Mammogram — right CC. 42-year-old patient.
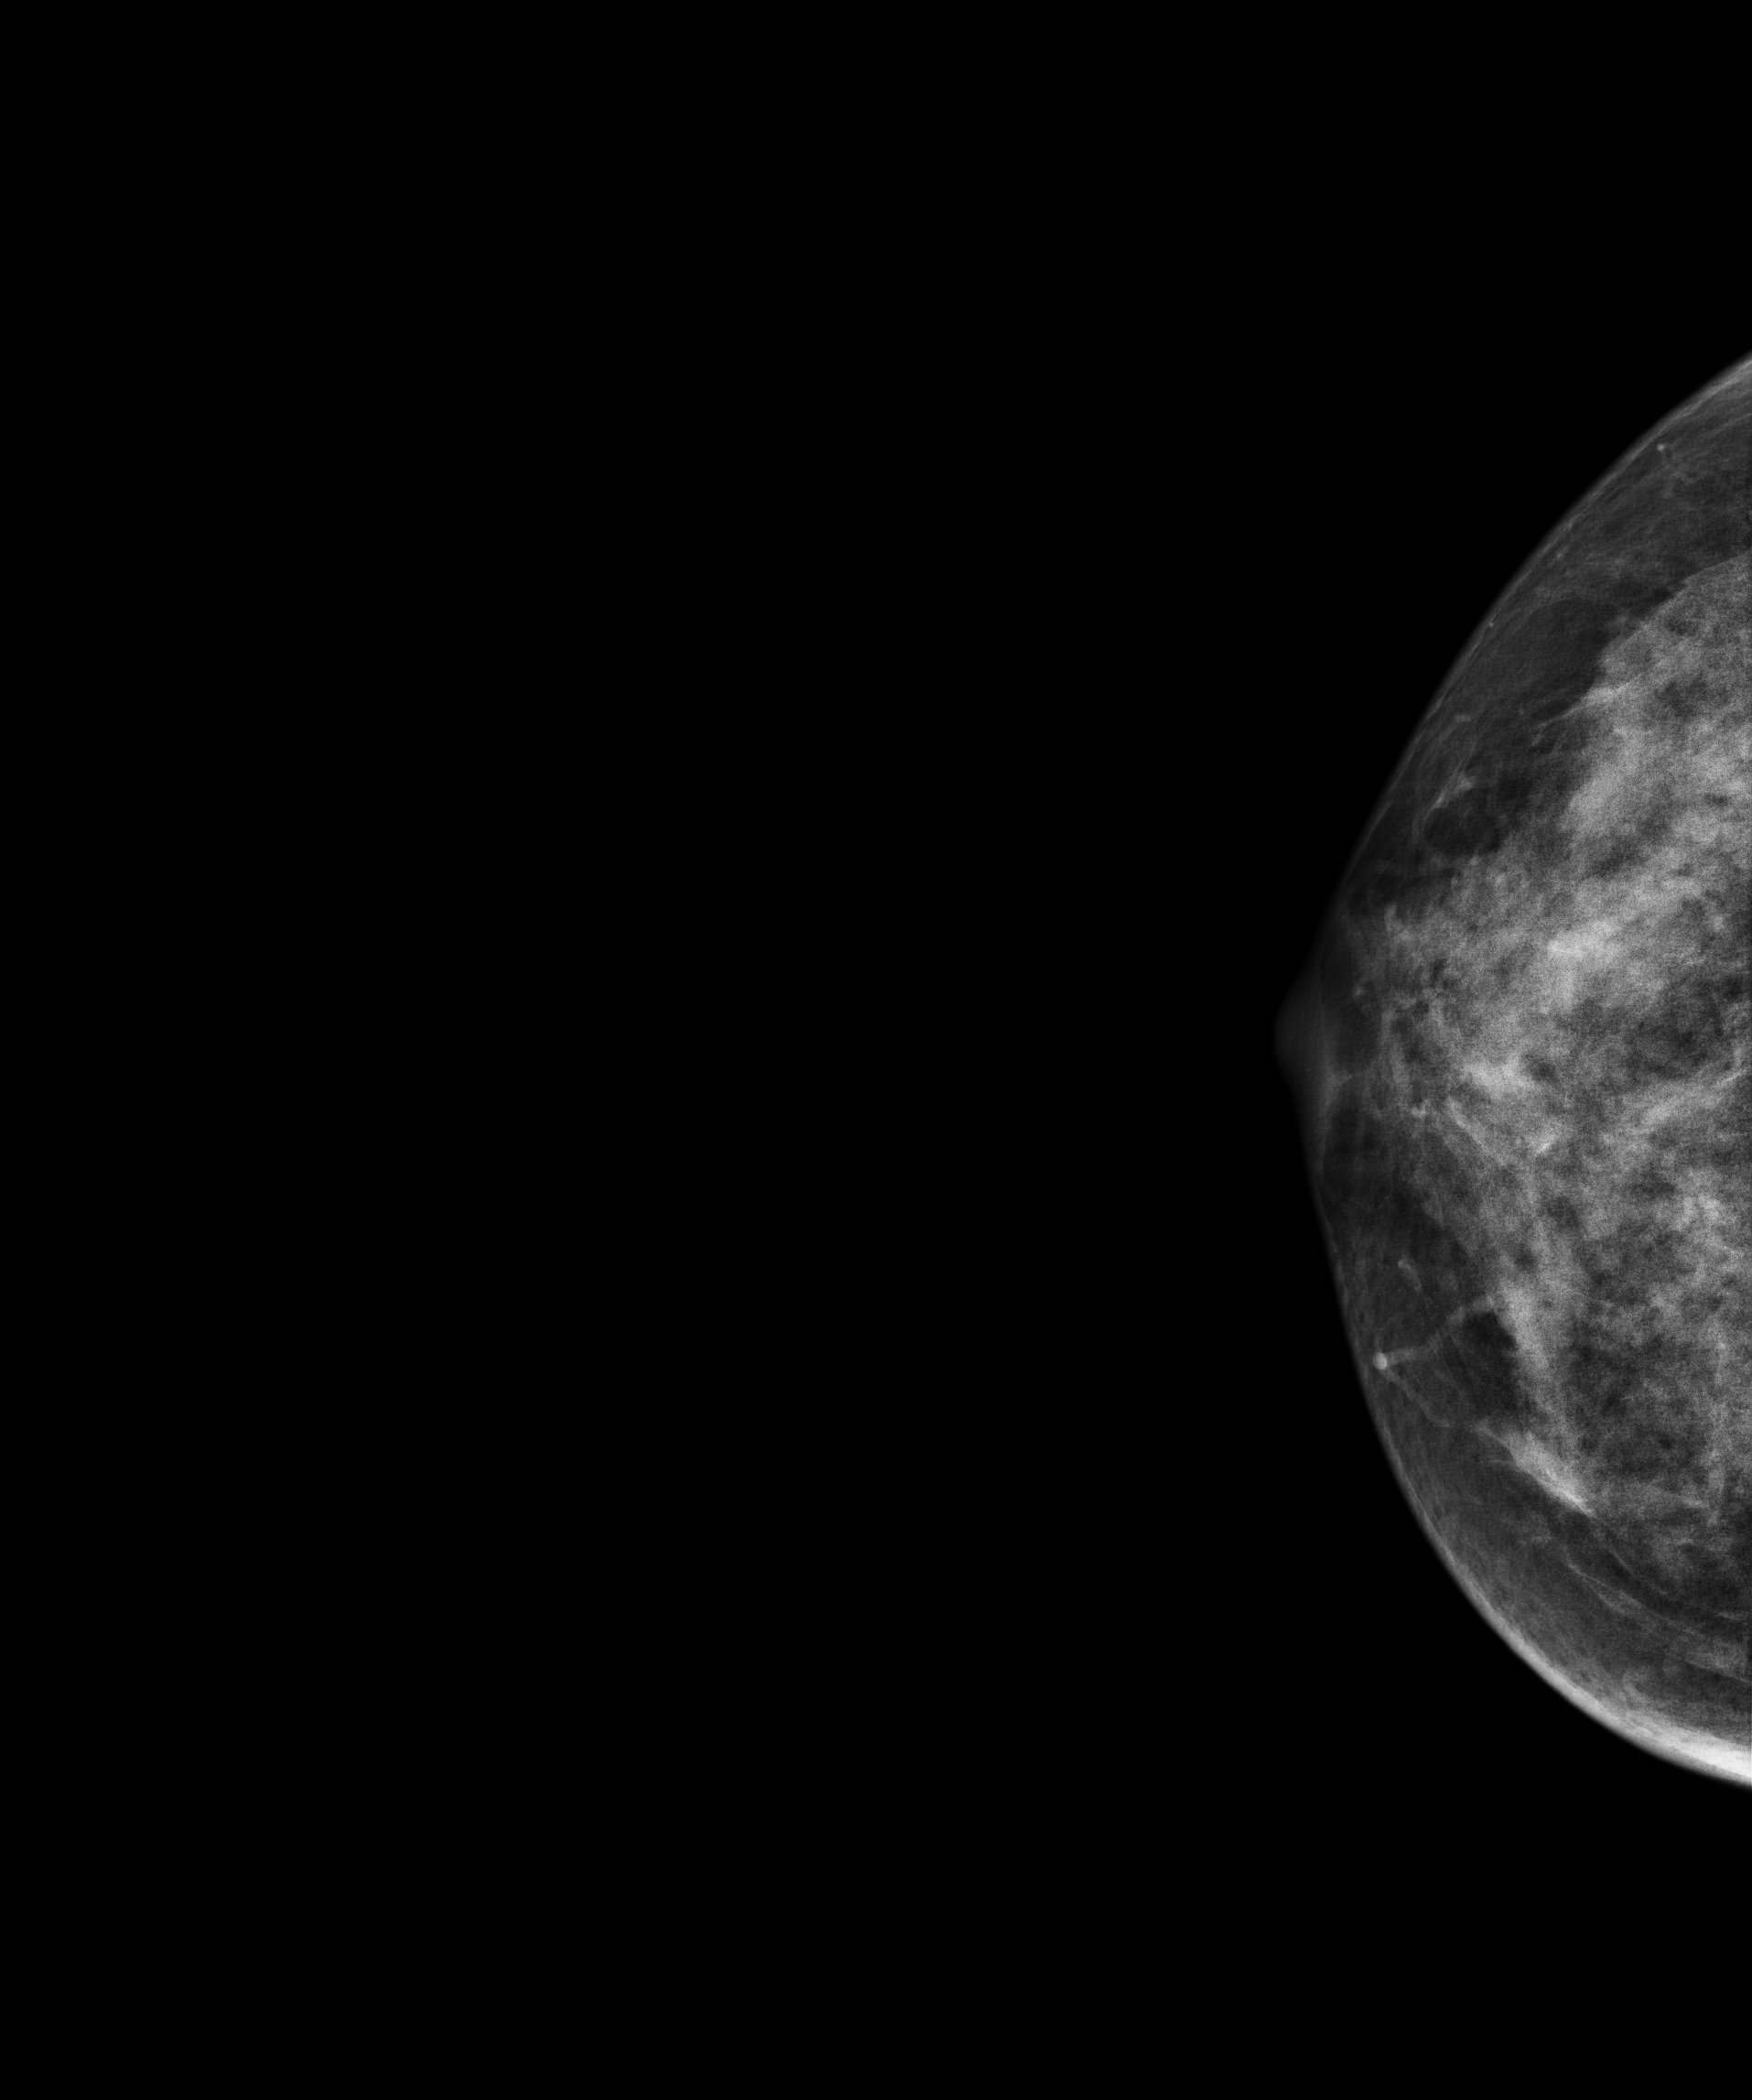
Contralateral breast — no documented abnormality on this side.